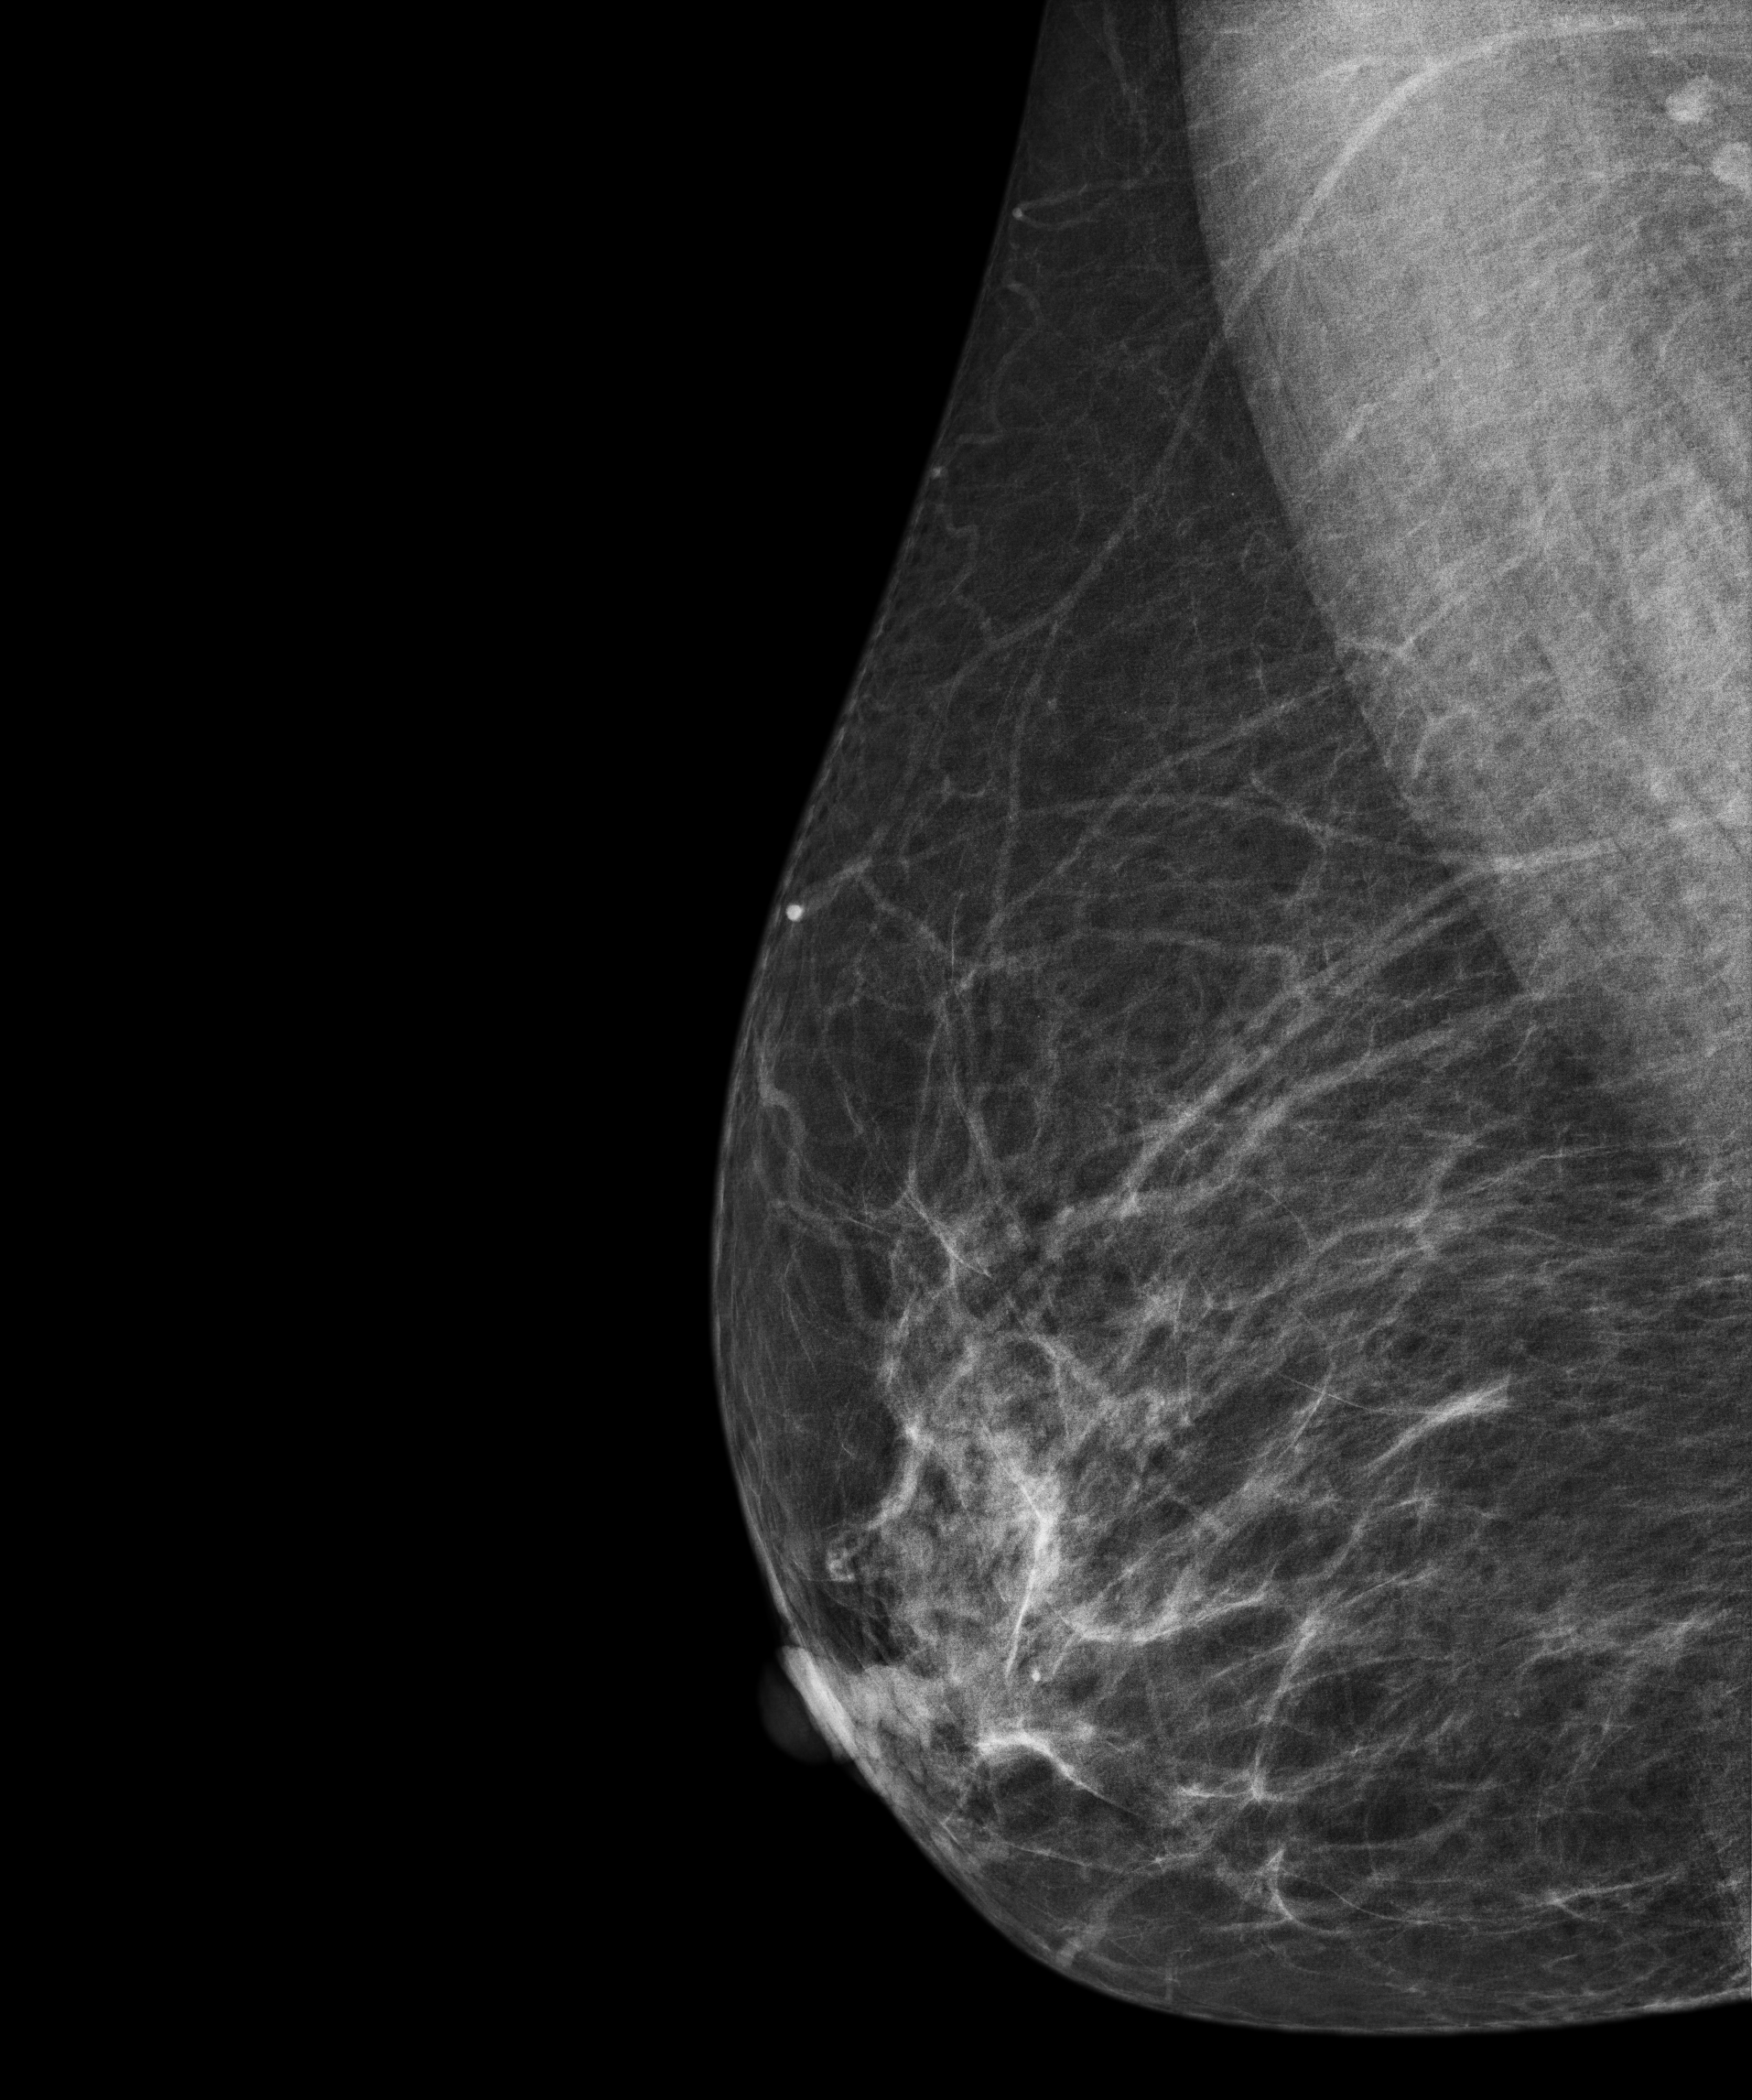
Medio-lateral oblique mammogram of the right breast. Patient age 70.
Contralateral breast — no documented abnormality on this side.